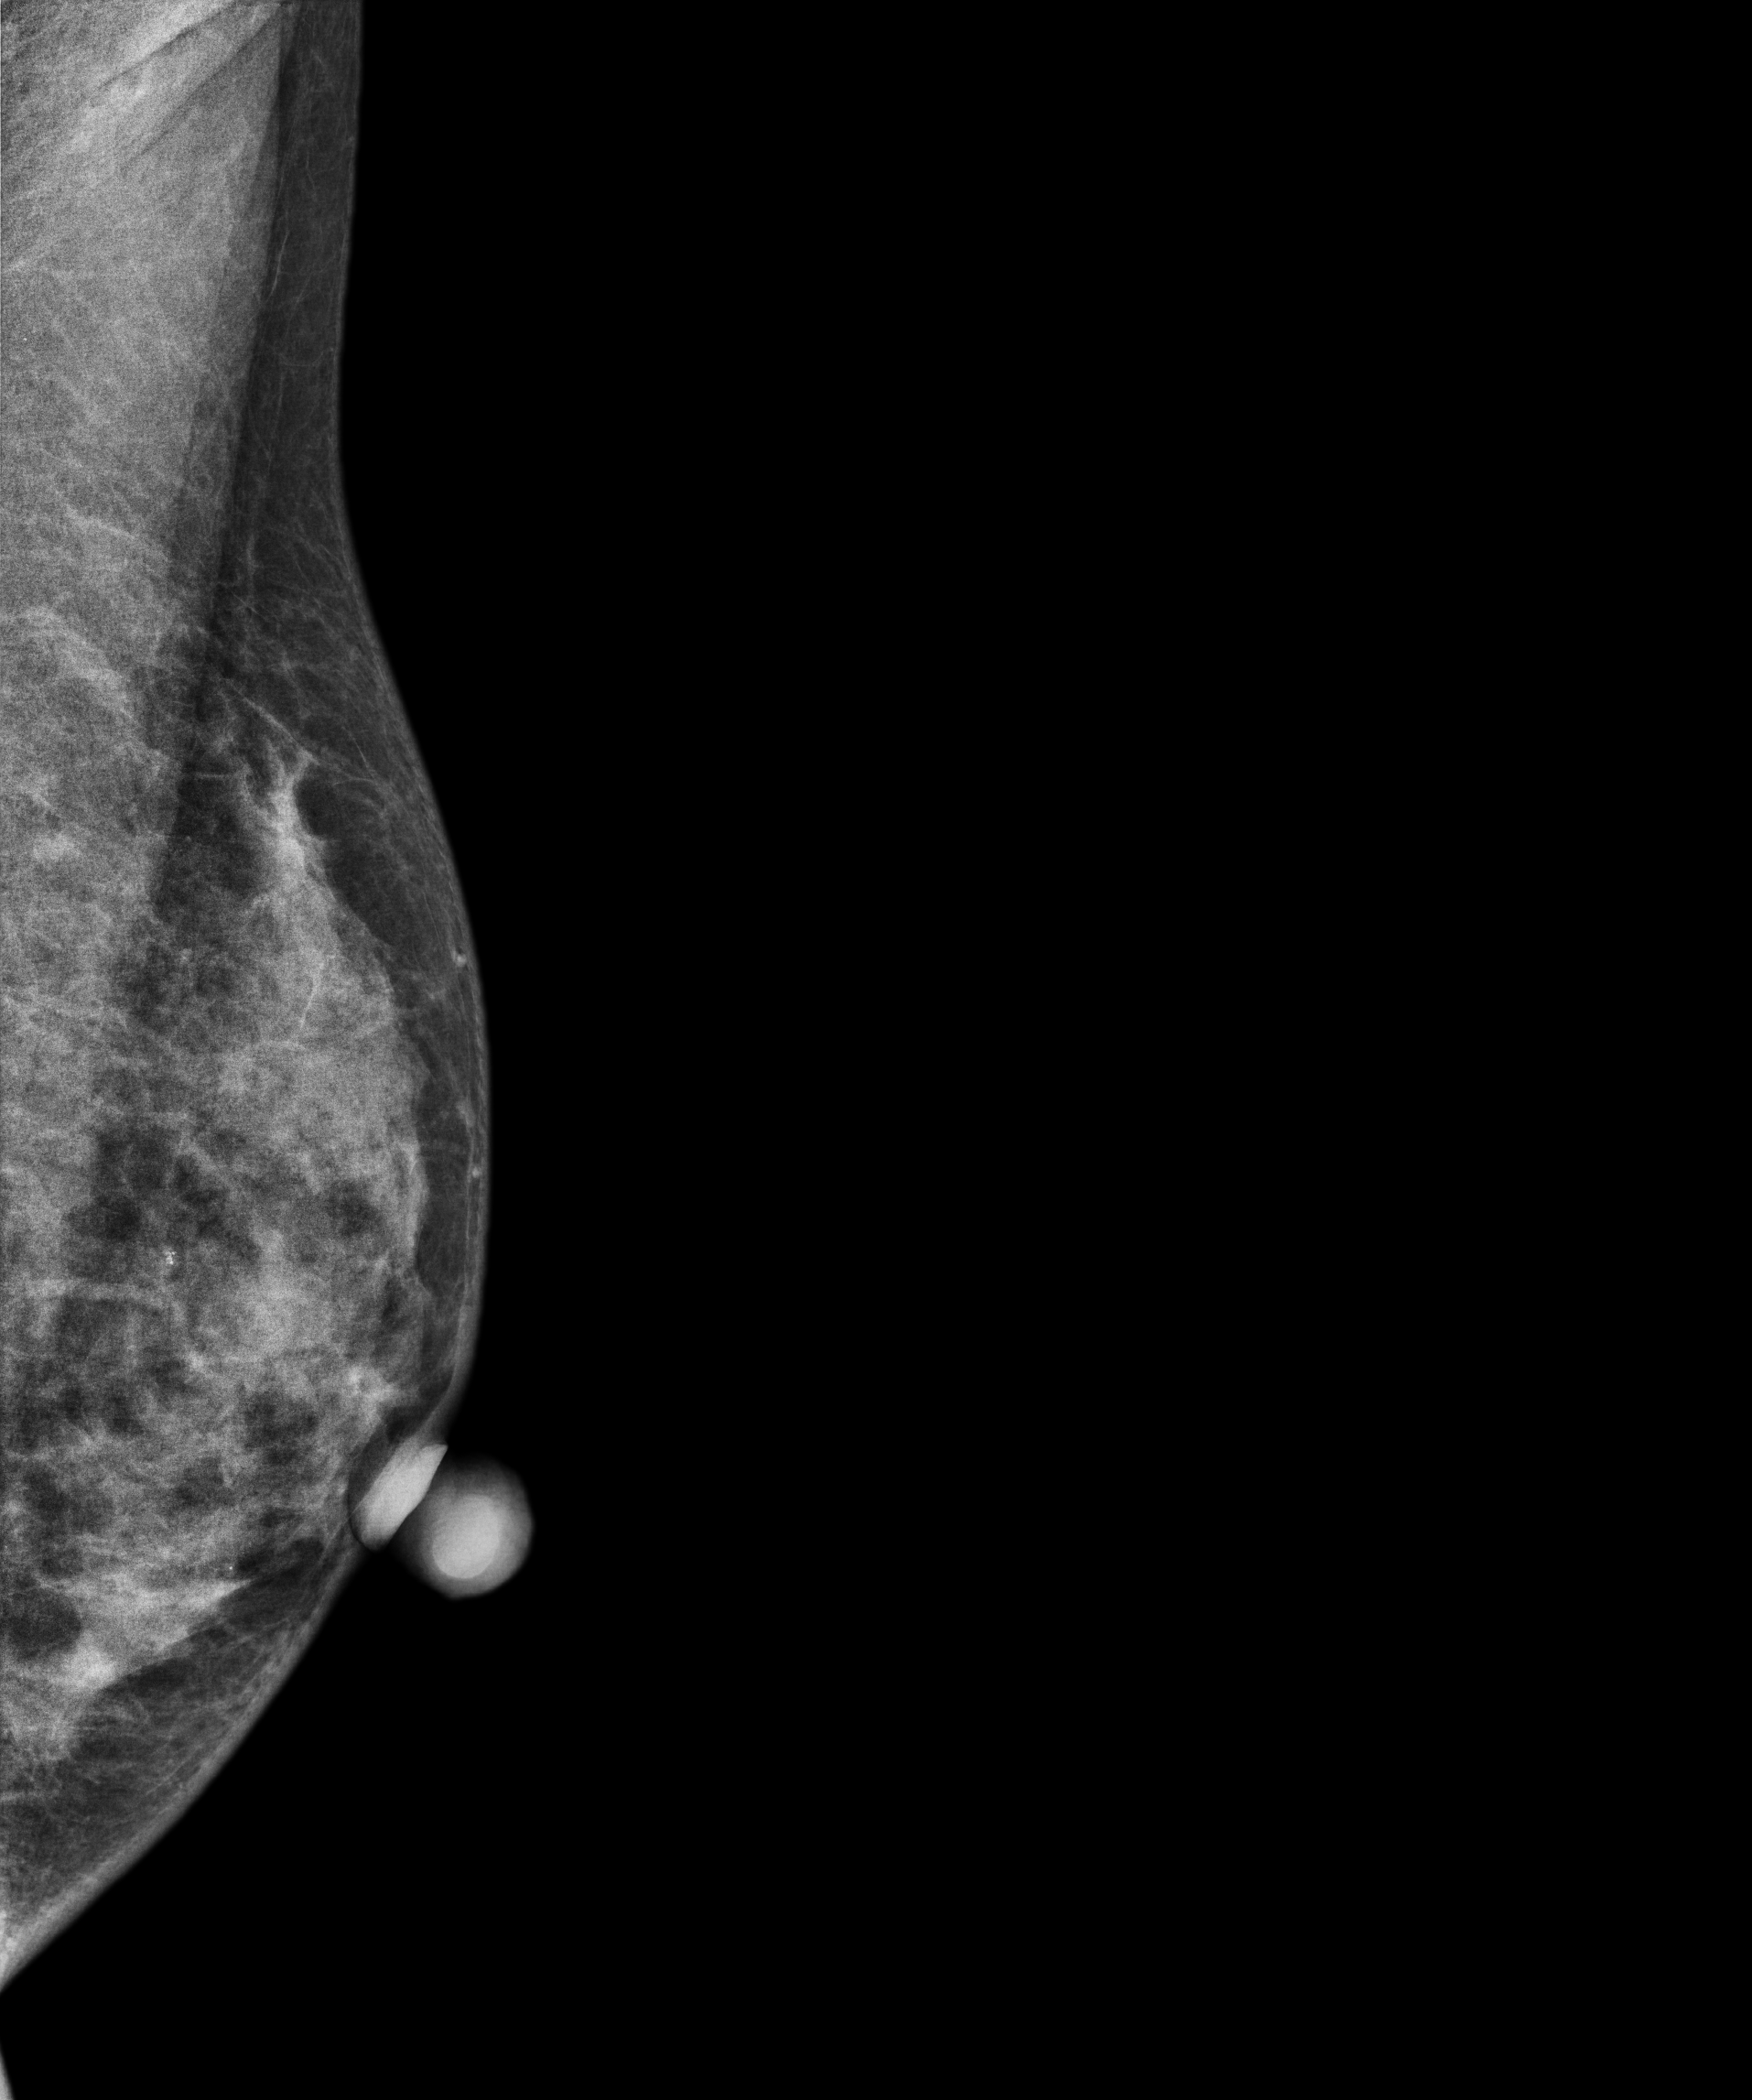
Medio-lateral oblique mammogram of the left breast. 49-year-old patient.
Contralateral breast — no documented abnormality on this side.